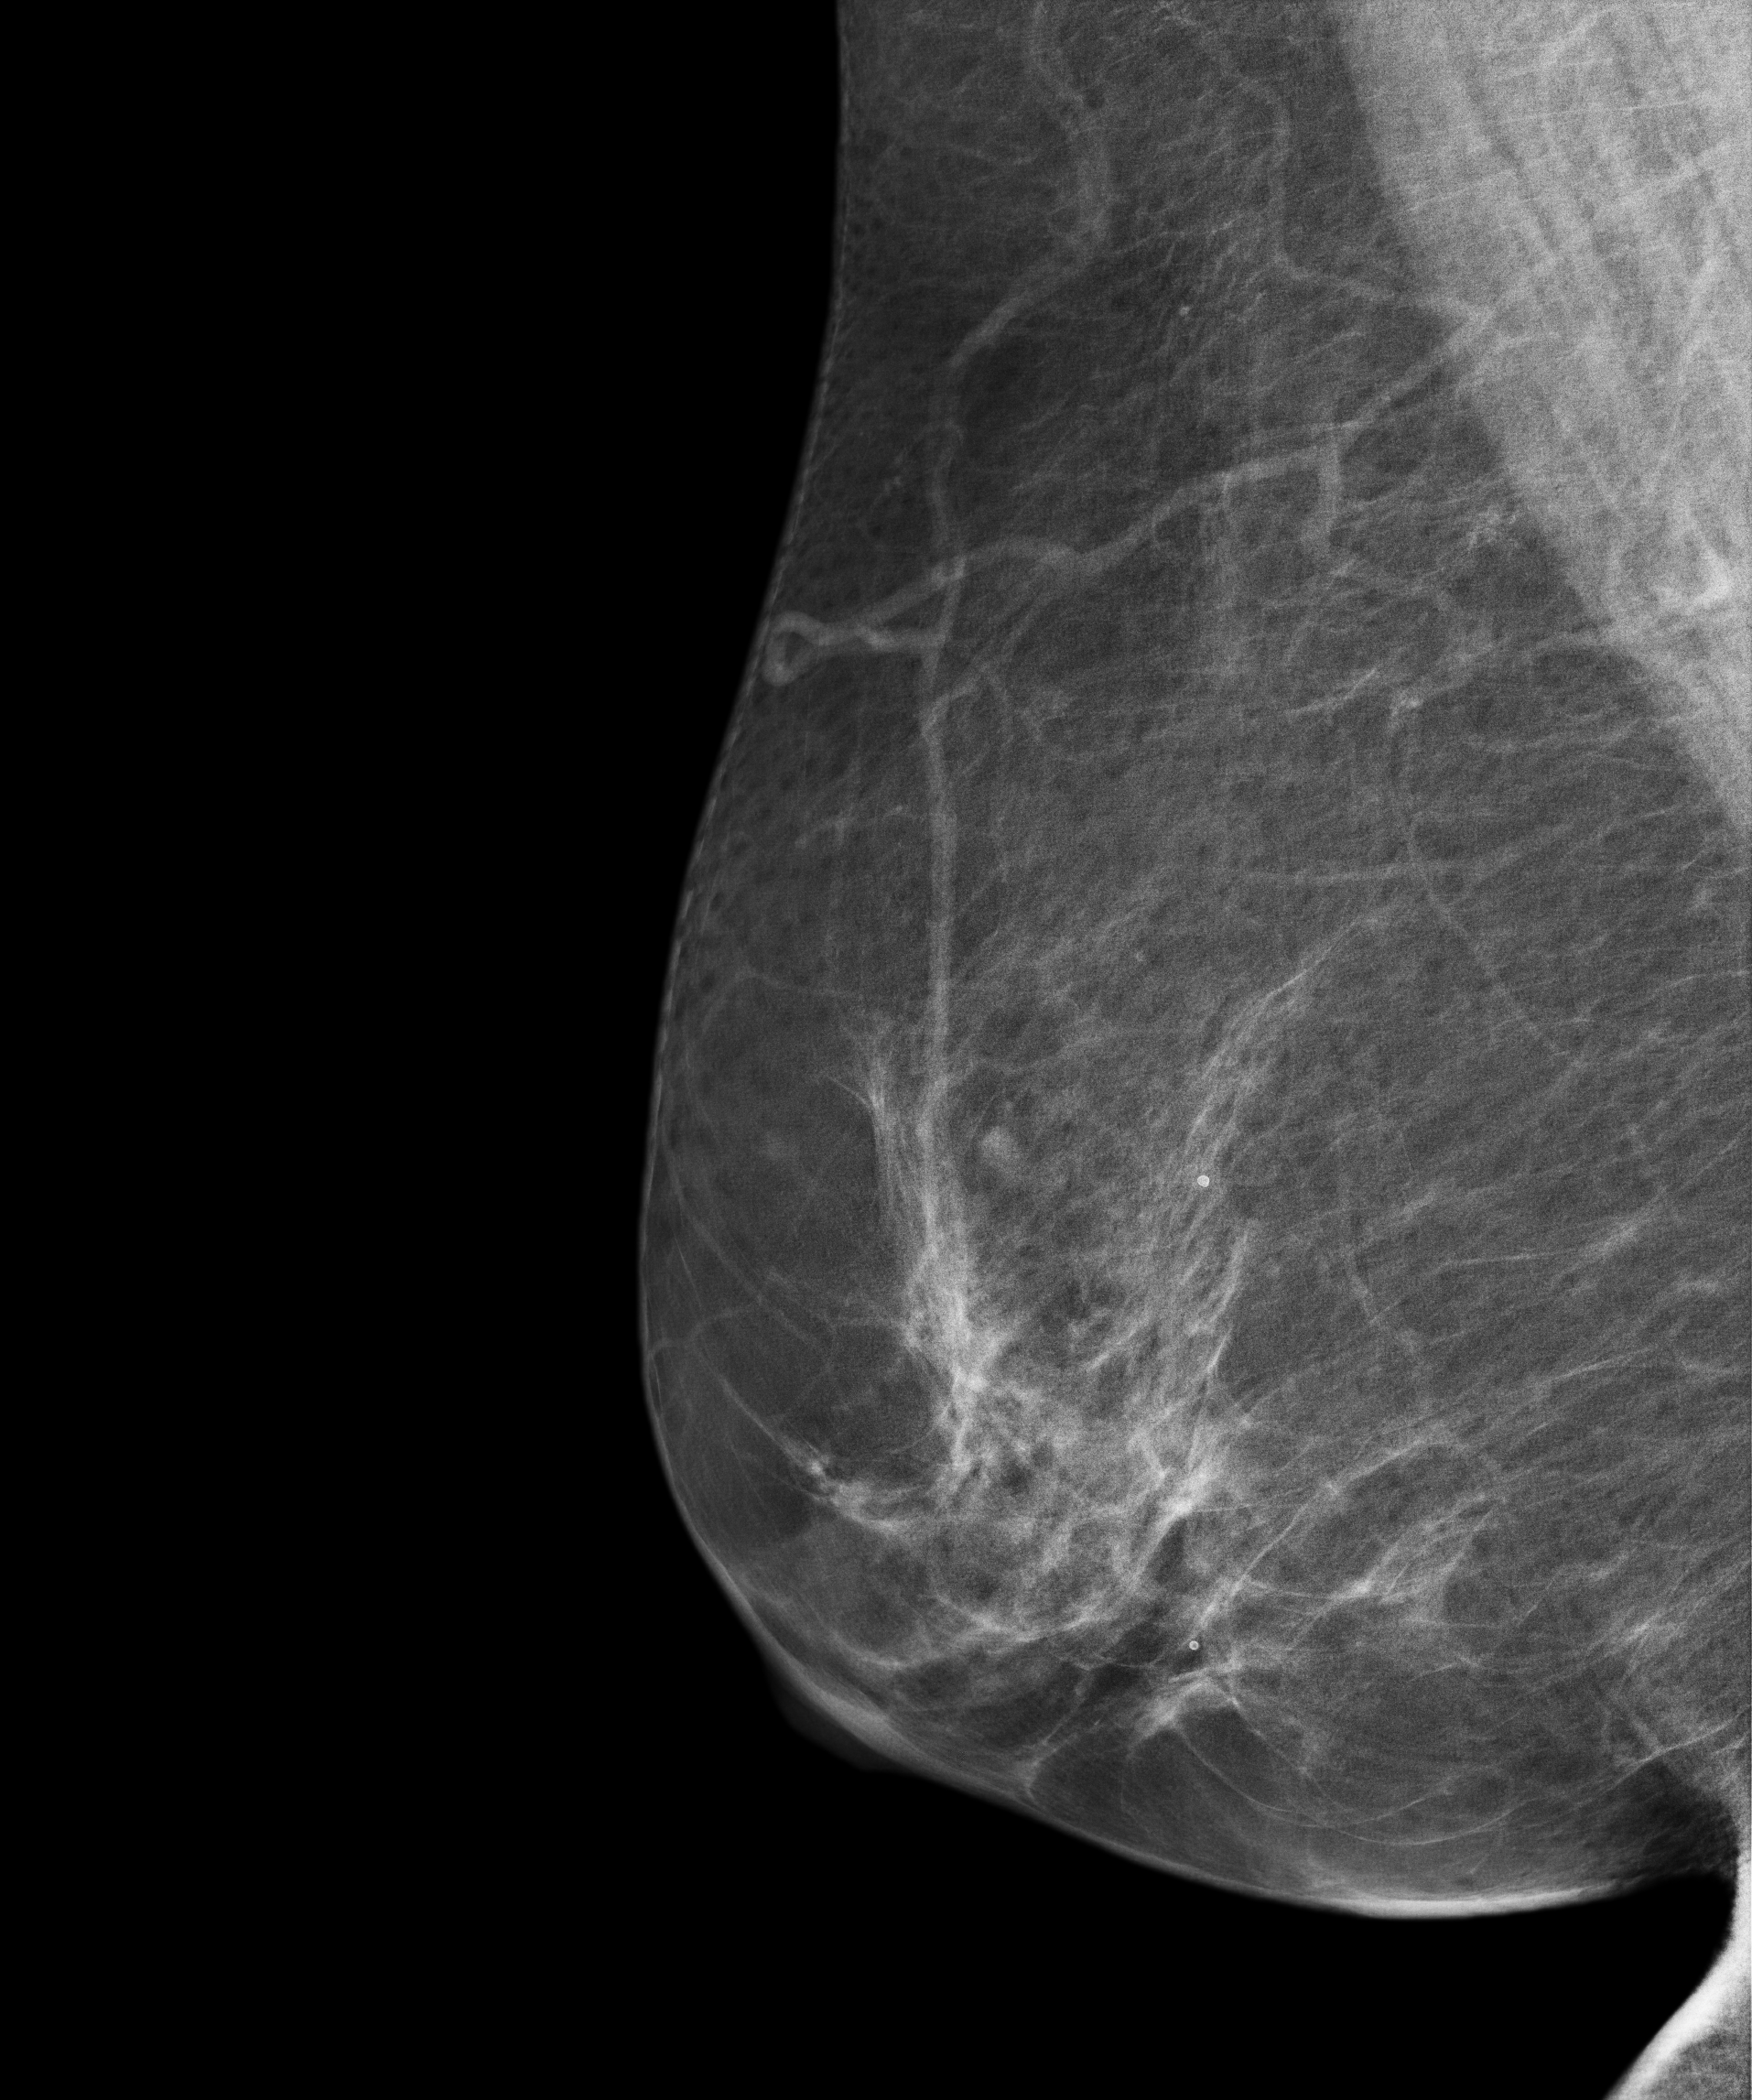
Medio-lateral oblique mammogram of the right breast. 62-year-old patient.
Contralateral breast — no documented abnormality on this side.